Mammogram — left medio-lateral oblique. Patient age 55.
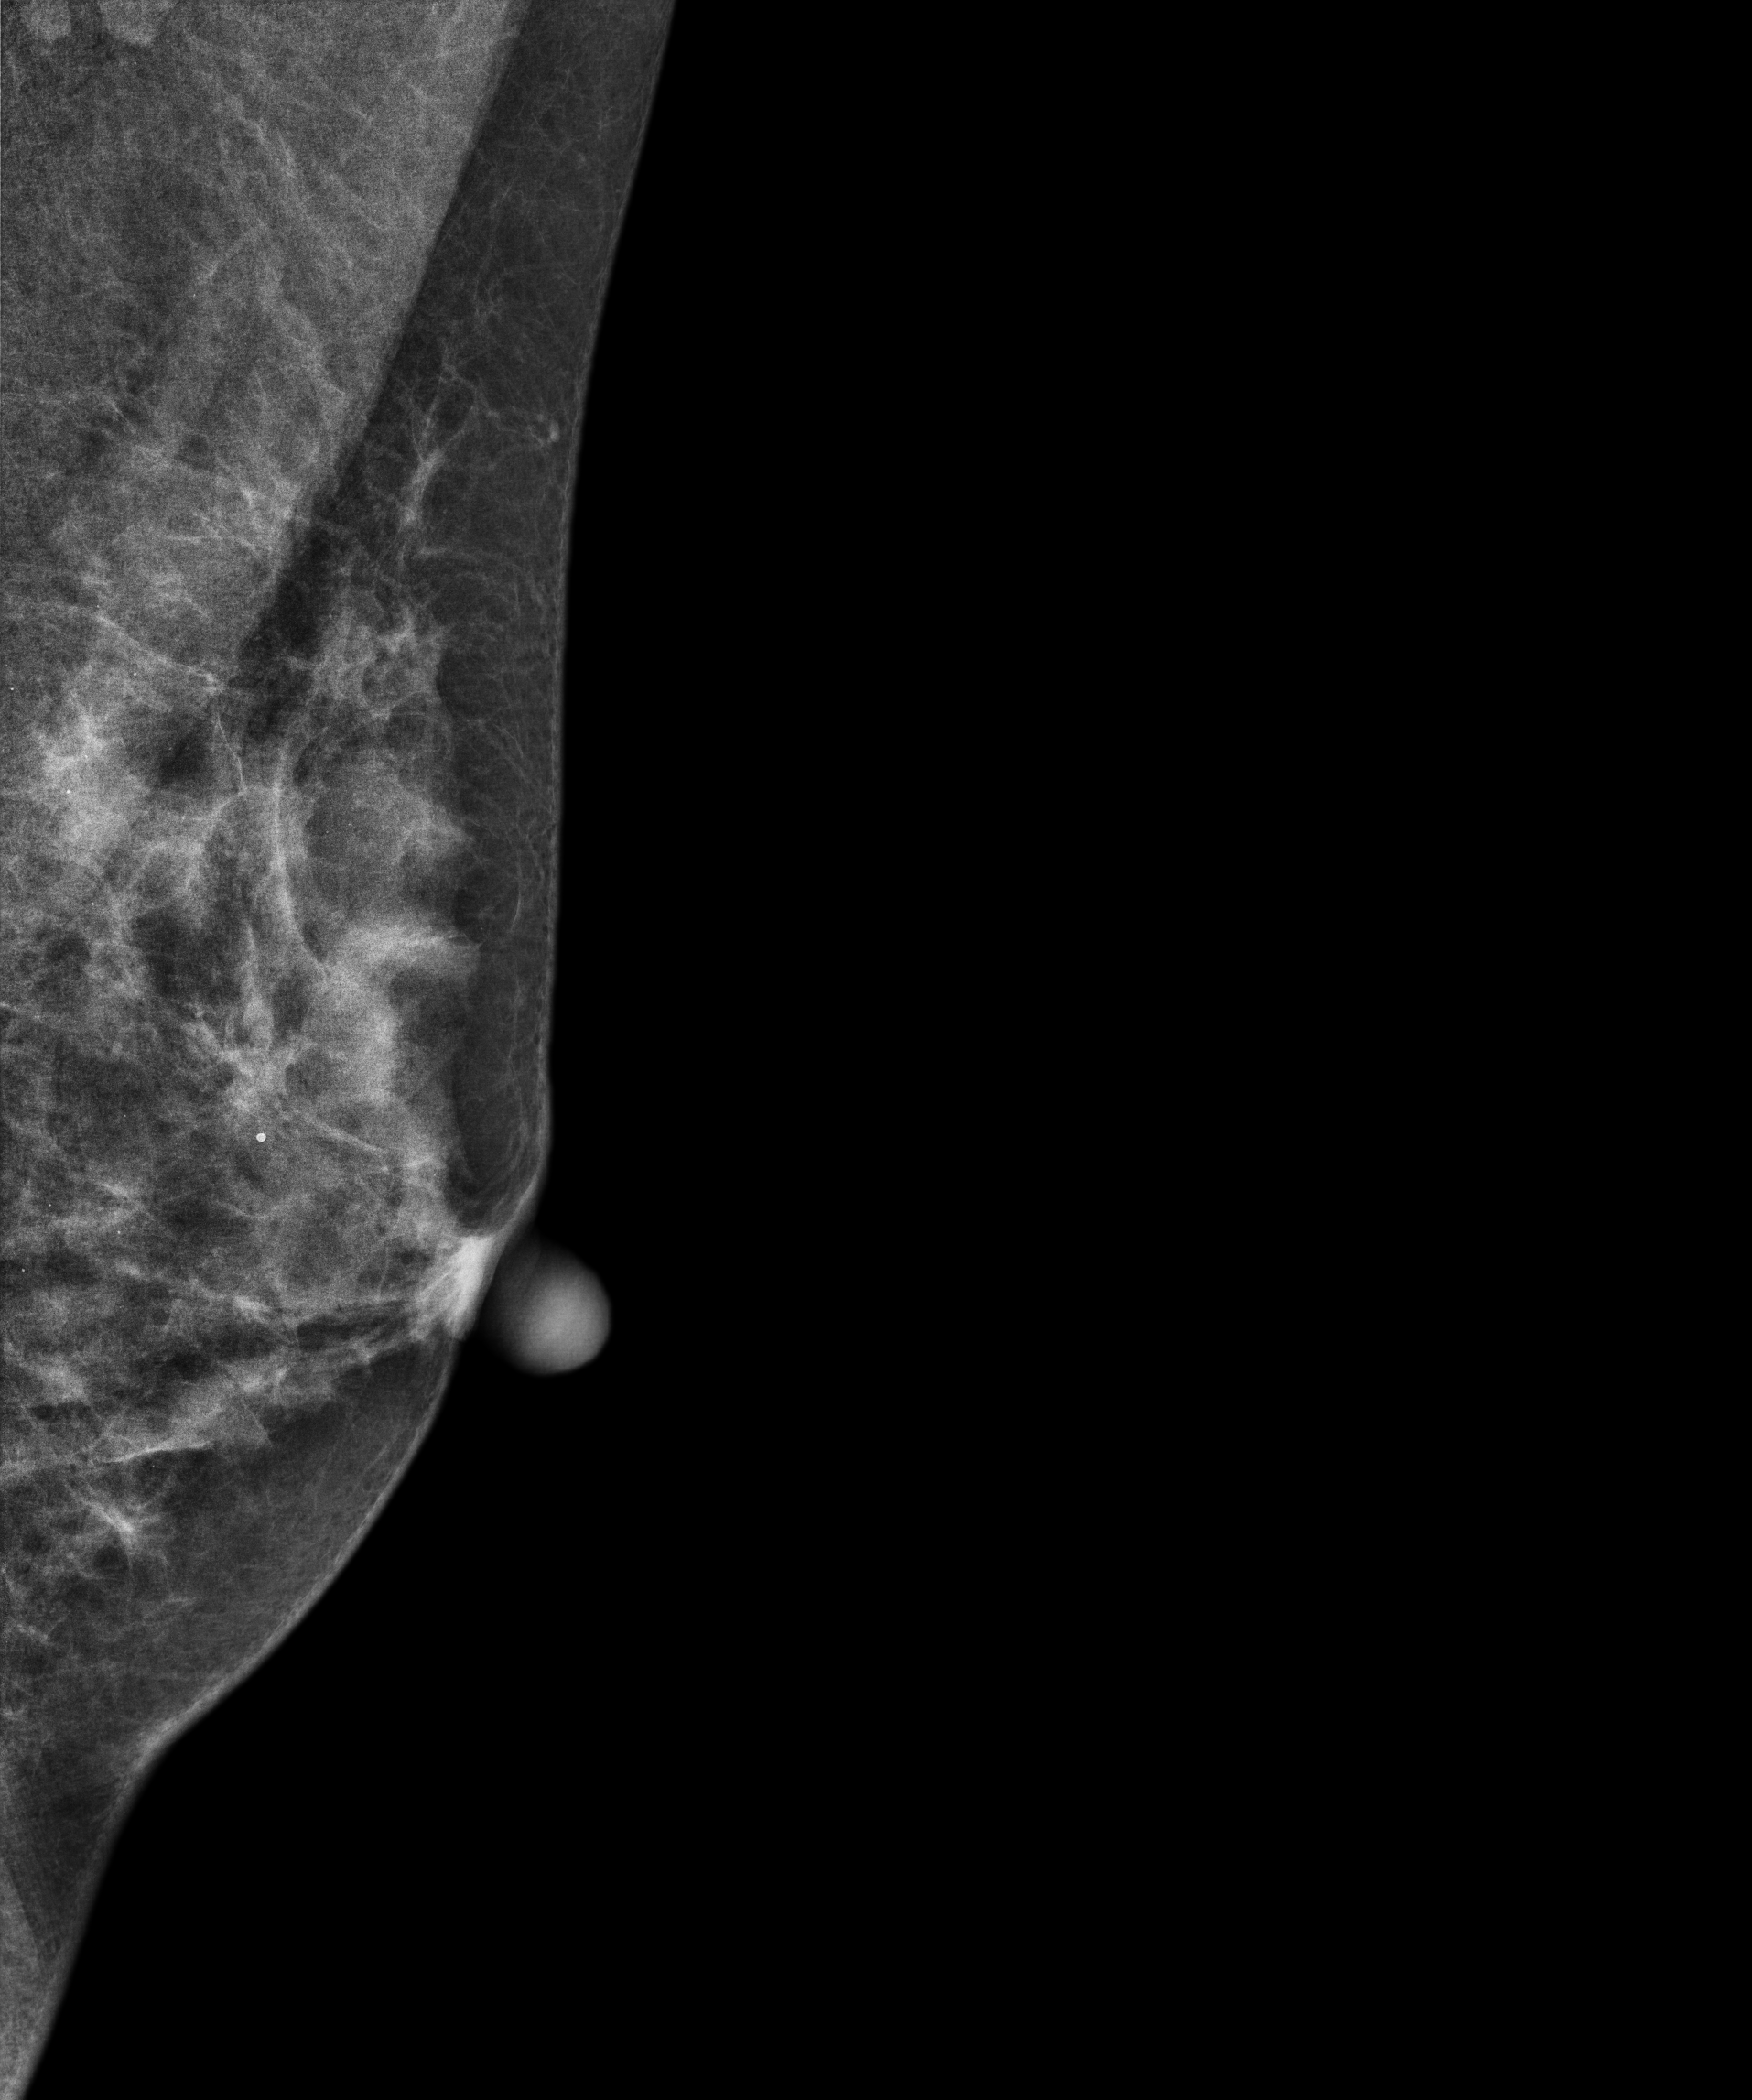
Contralateral breast — no documented abnormality on this side.